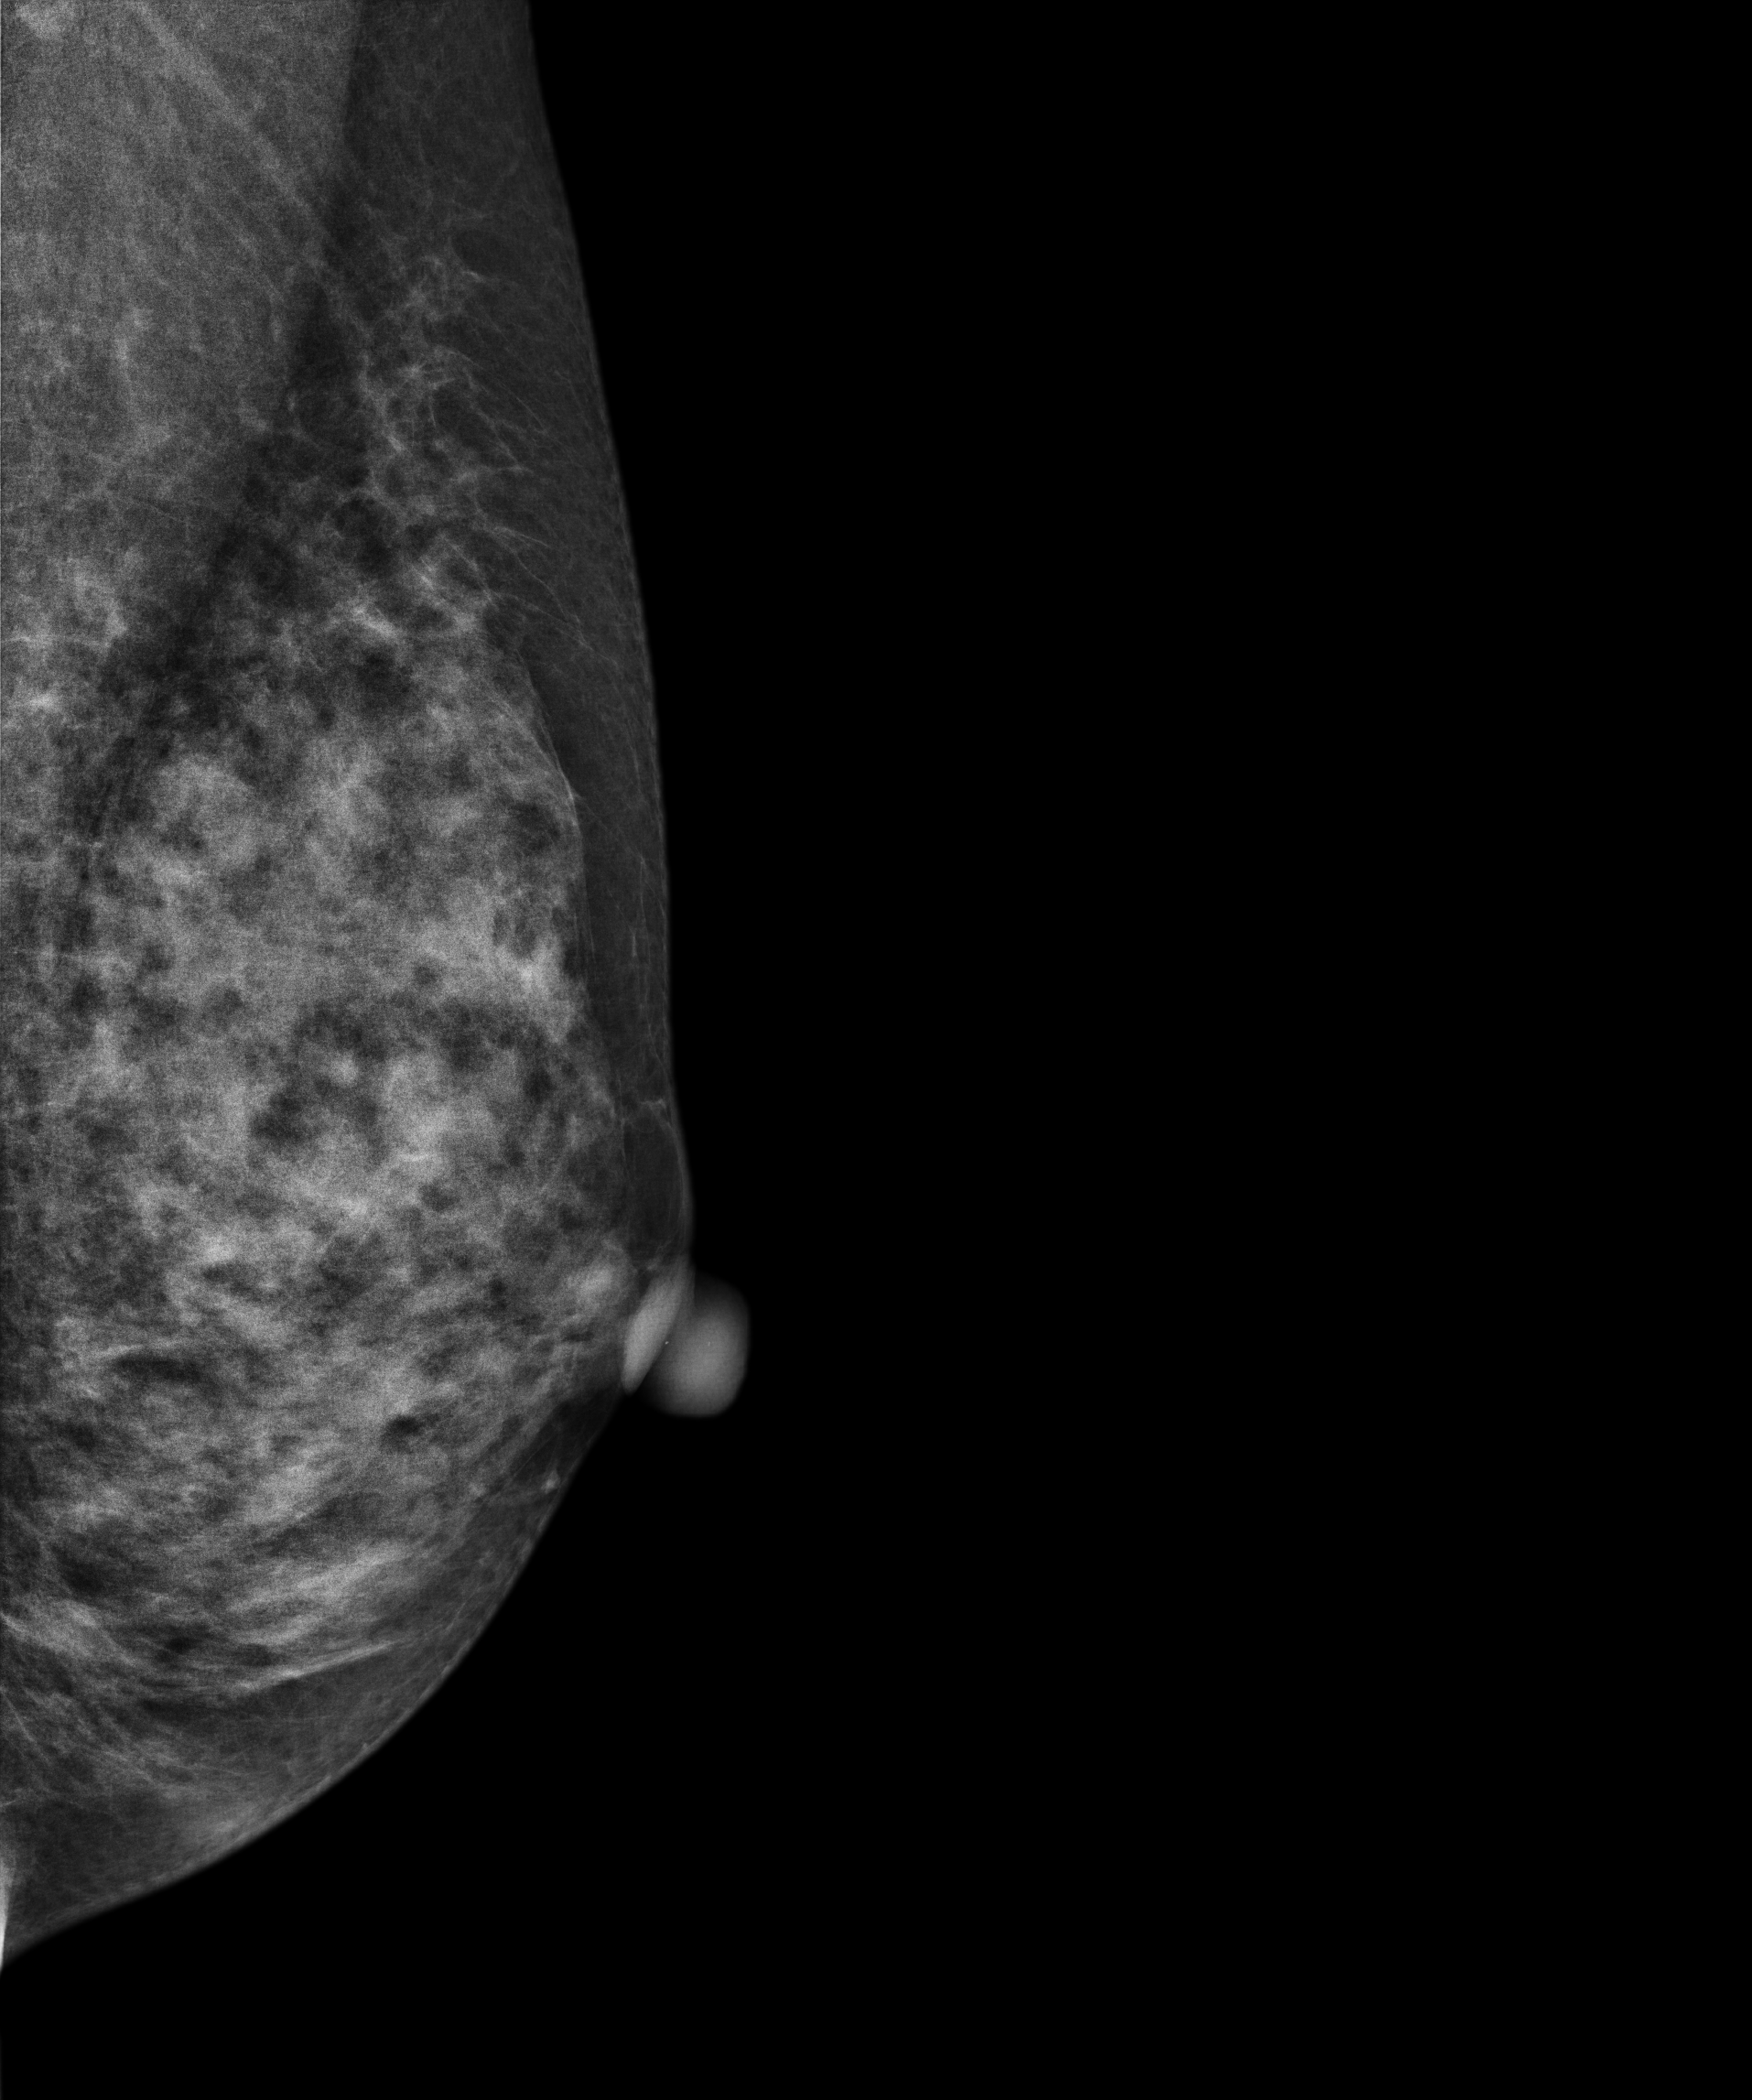
Mammogram, left breast, MLO view. 56-year-old patient.
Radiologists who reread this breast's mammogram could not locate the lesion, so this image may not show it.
This breast has a mass, histologically confirmed benign.